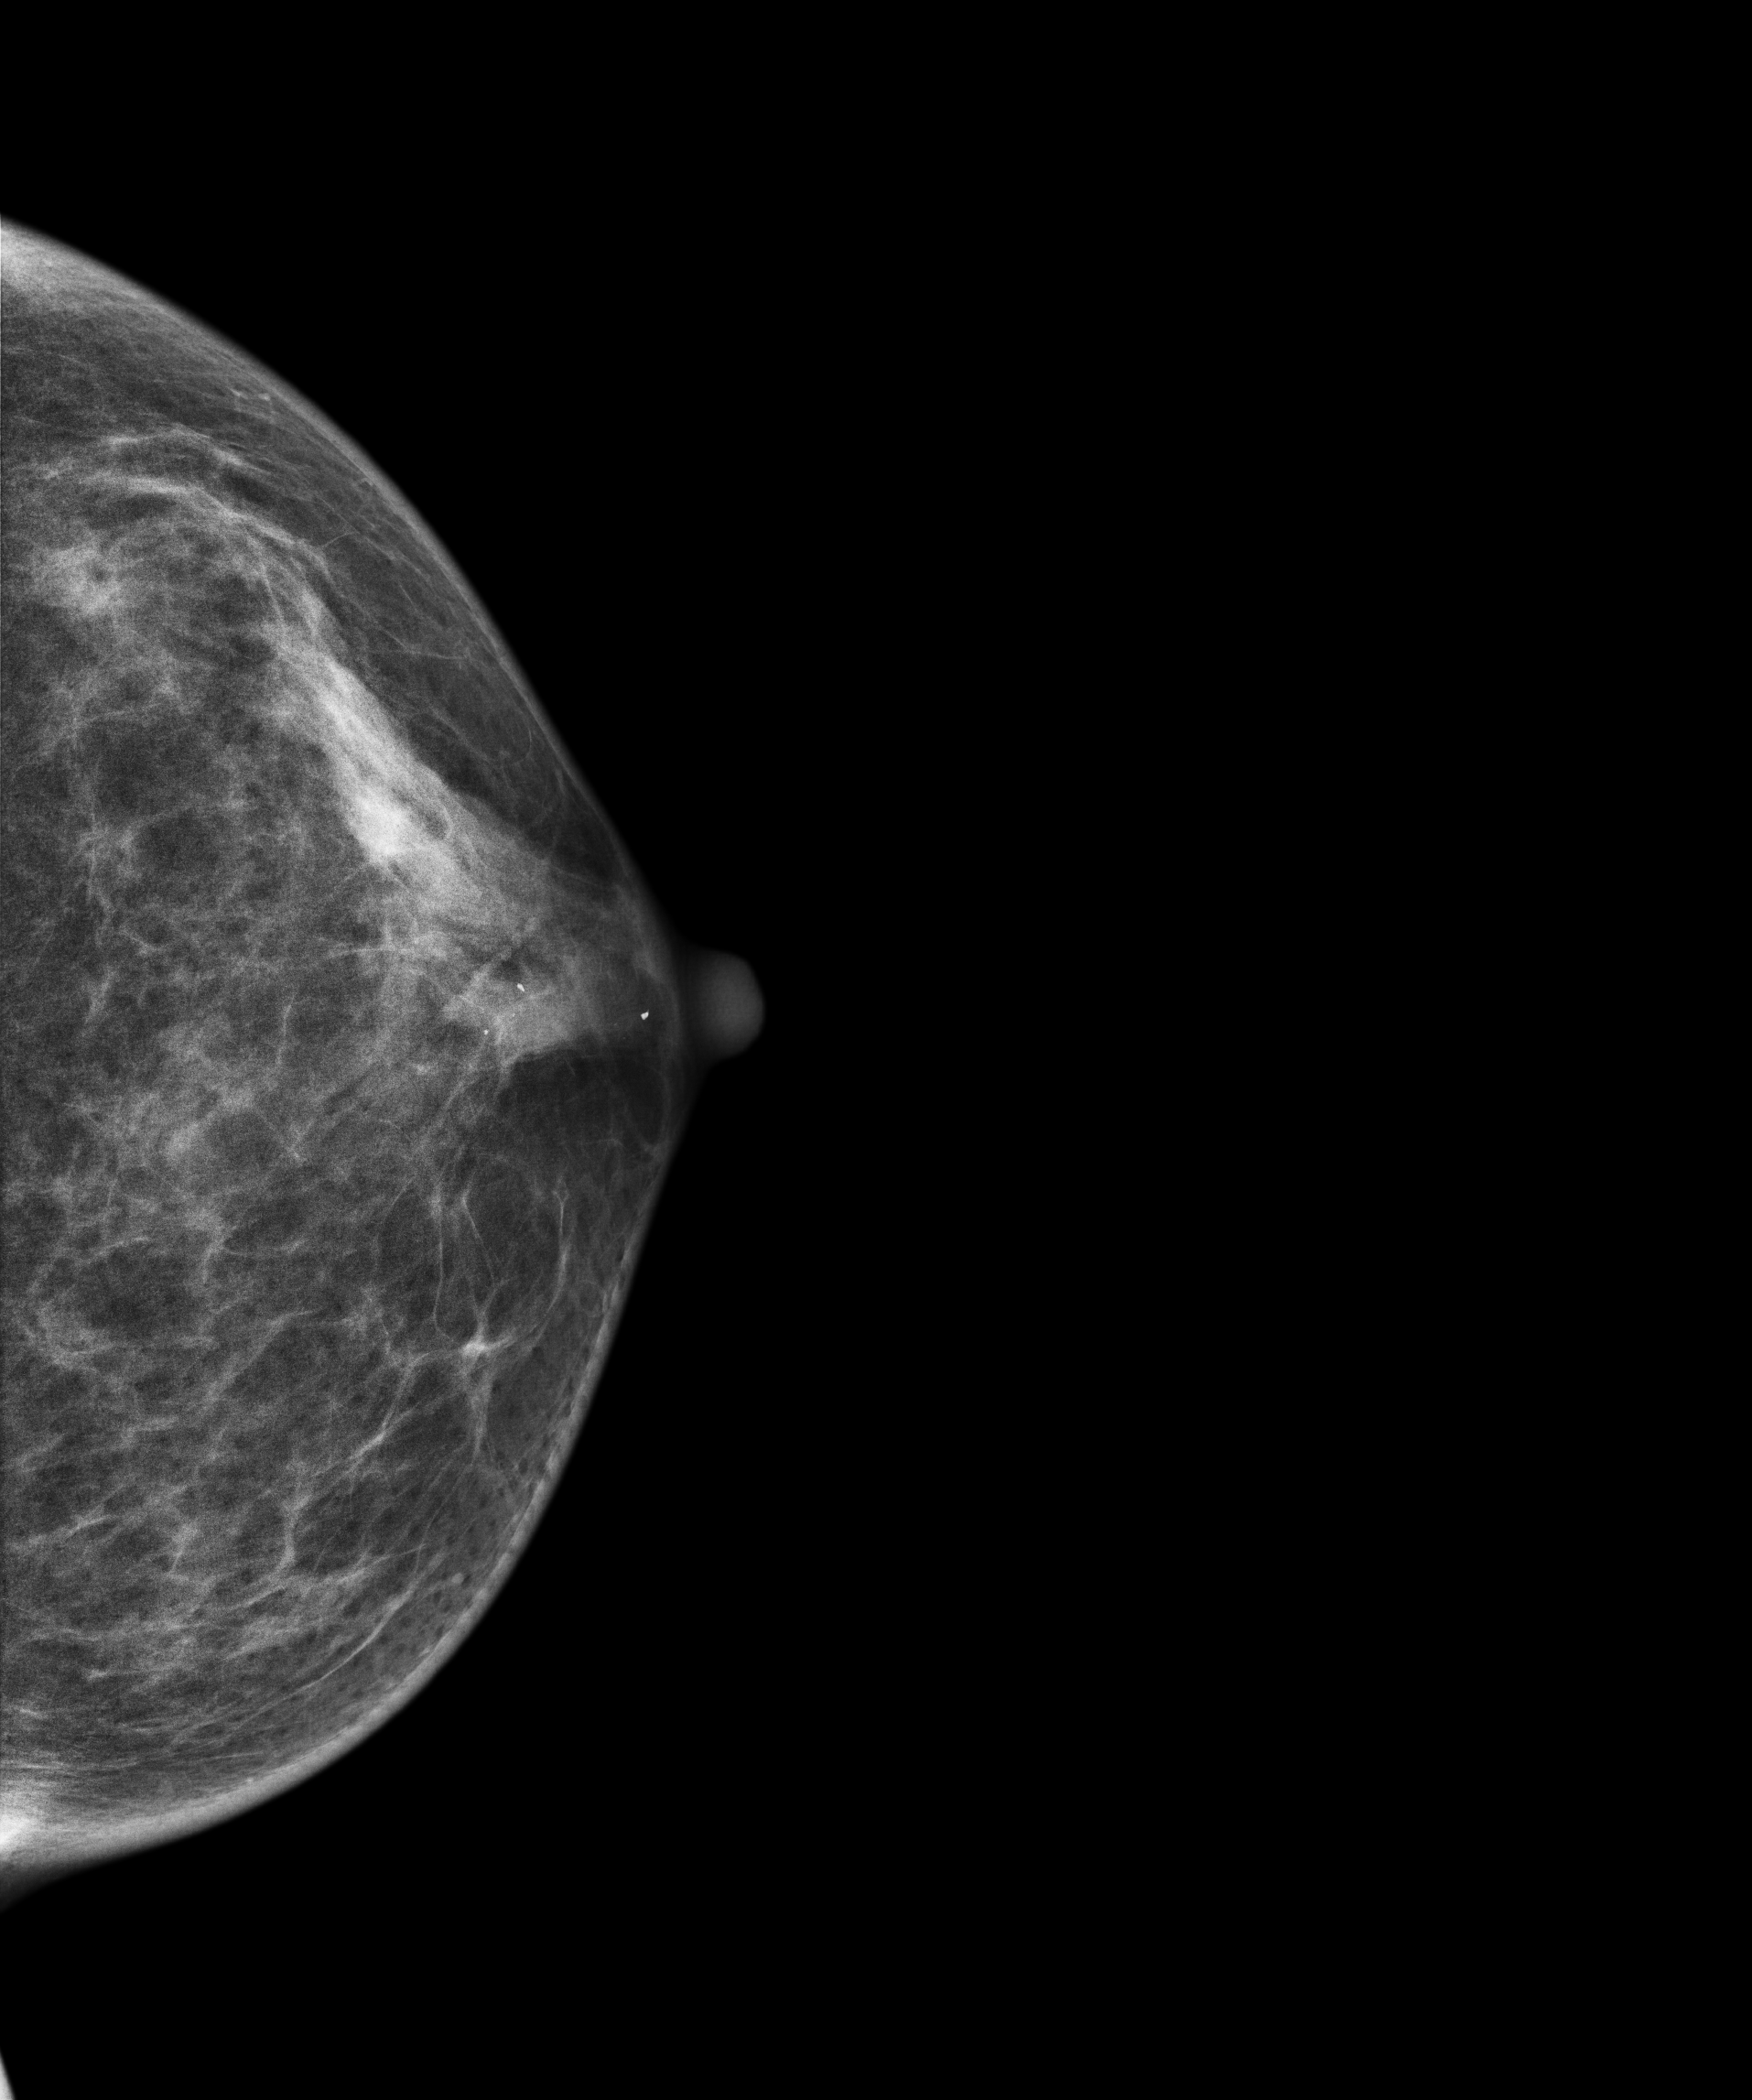
CC mammogram of the left breast. 33 y/o patient.
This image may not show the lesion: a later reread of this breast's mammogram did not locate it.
This breast has a mass and calcifications, biopsy-confirmed benign.